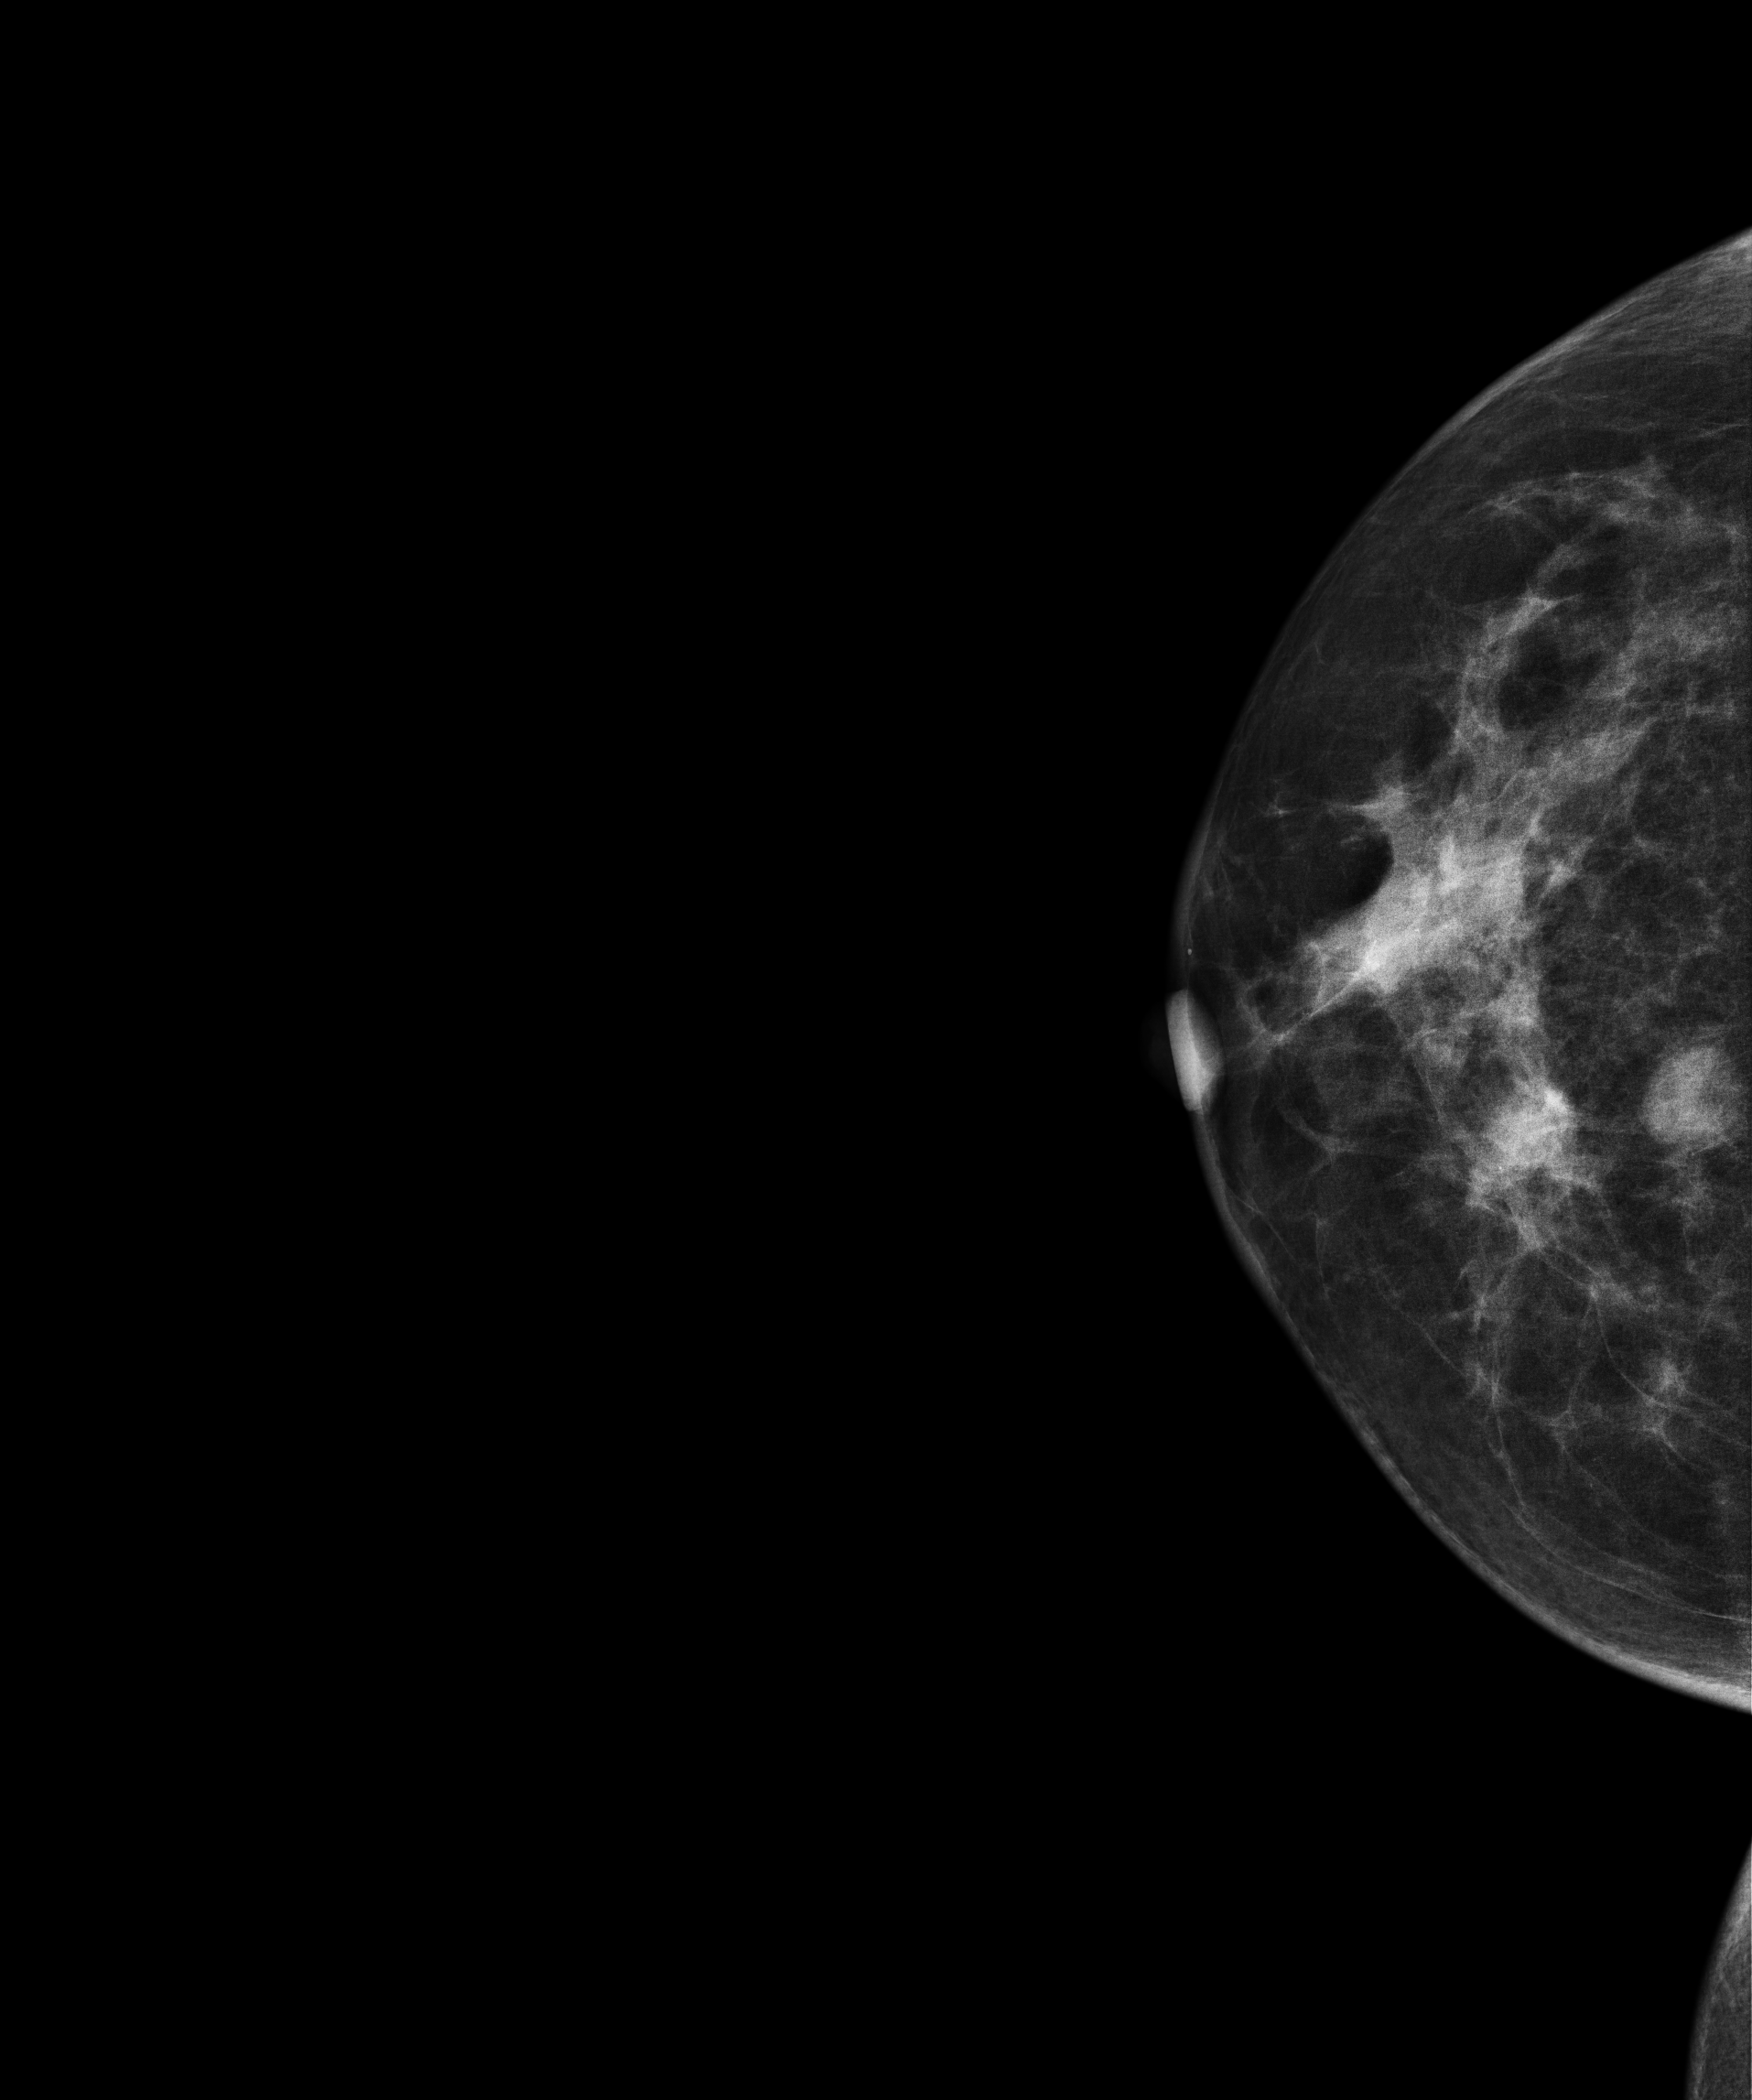
Digital mammography. Right breast, CC projection. 59 y/o patient.
This breast has a mass, biopsy-confirmed malignant. Molecular subtype: HER2-enriched.